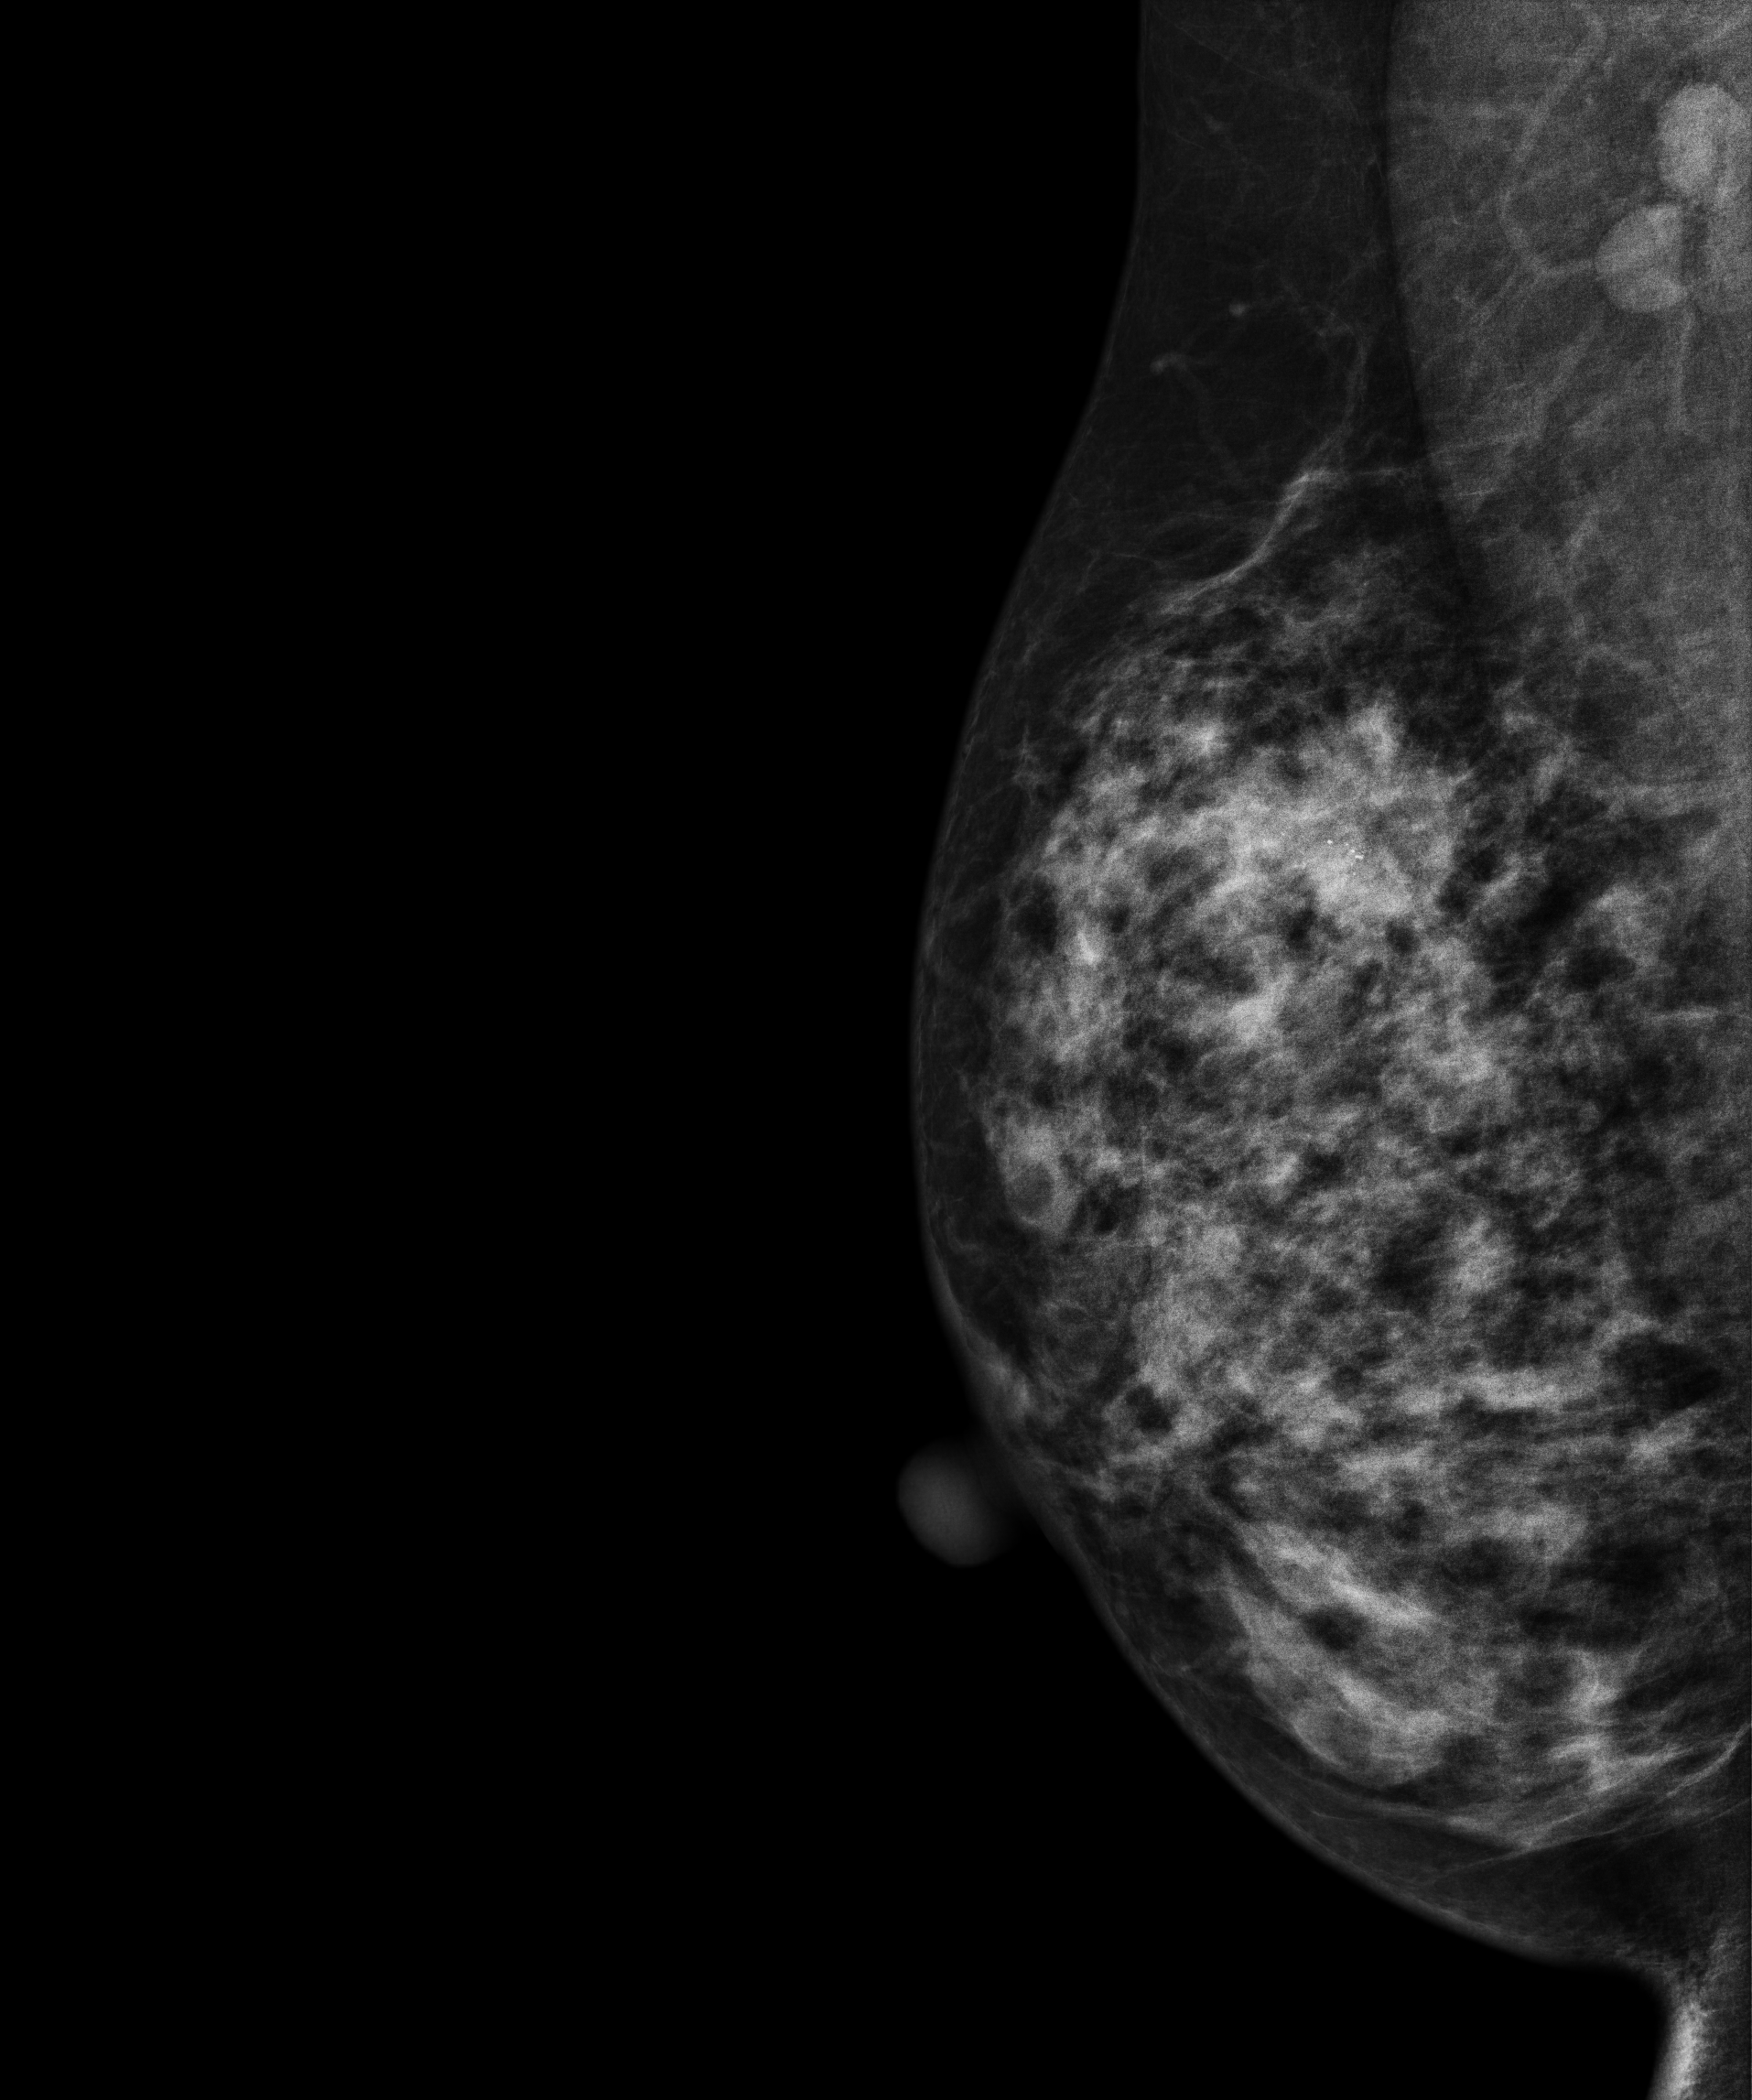
Right-breast mammogram, medio-lateral oblique. 42-year-old patient.
This breast has a mass and calcifications, histologically confirmed malignant. Molecular subtype: HER2-enriched.